Mammogram — right cranio-caudal. 49 y/o patient.
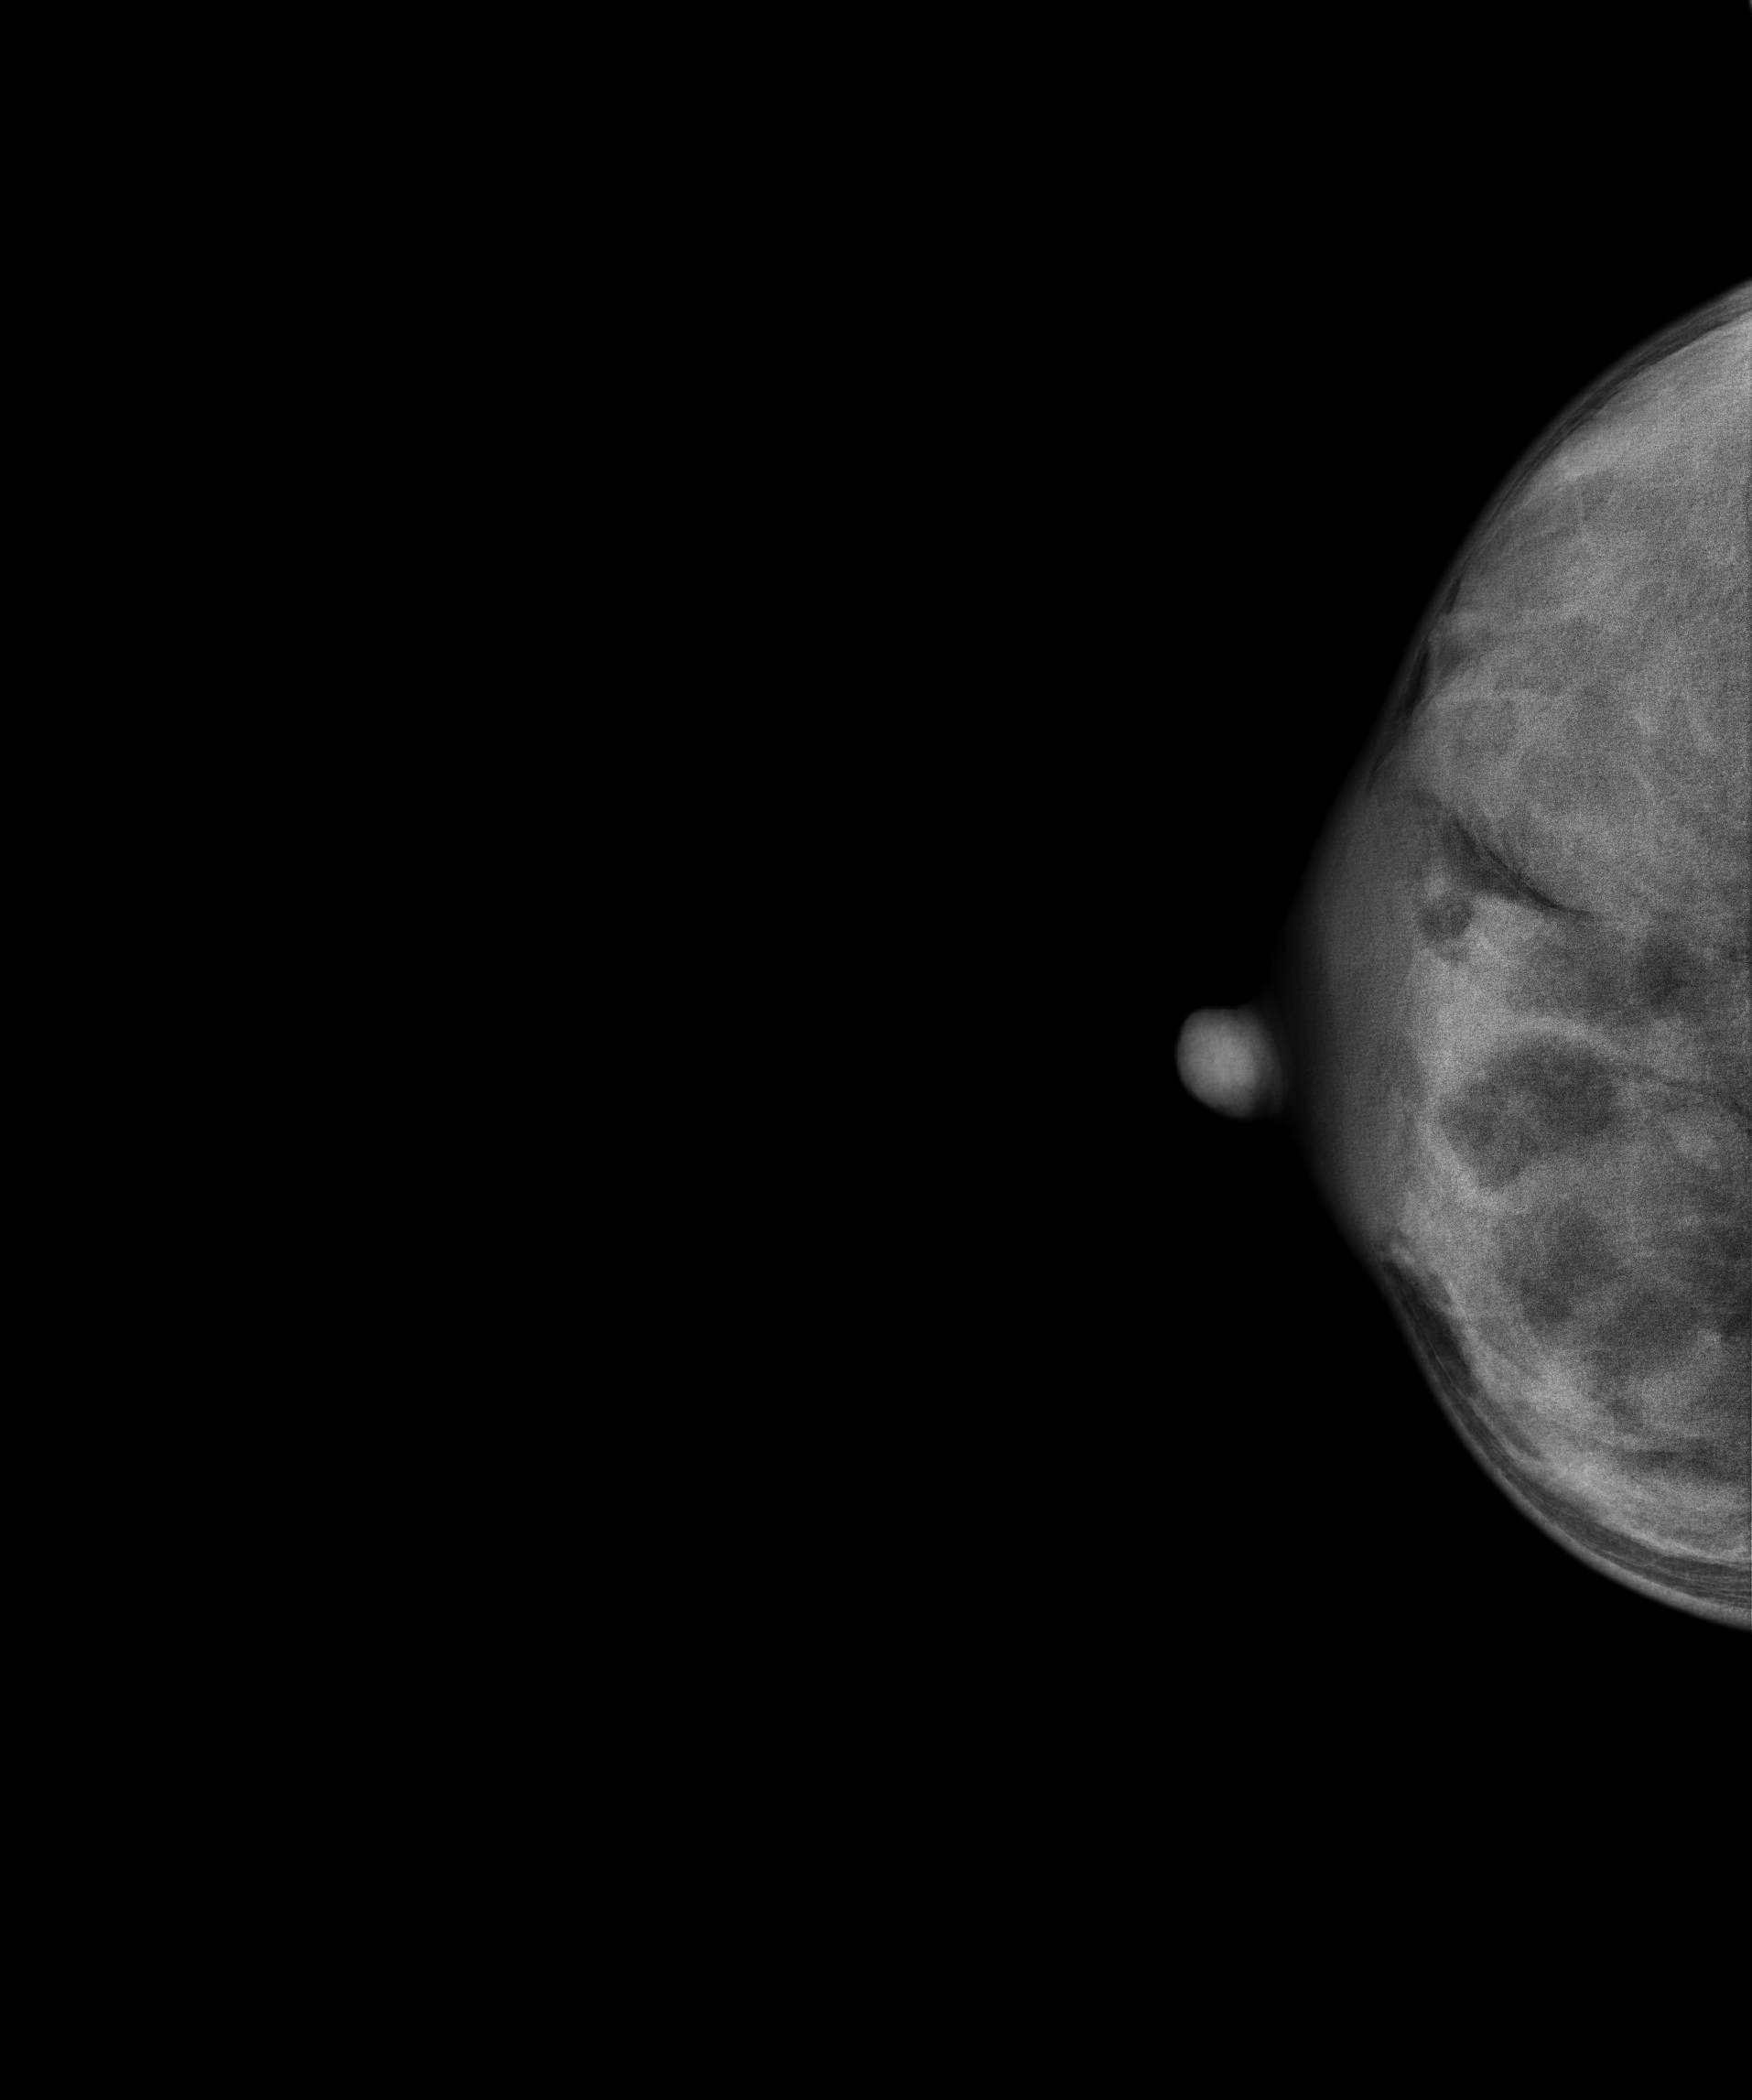
This breast has a mass, biopsy-confirmed benign.